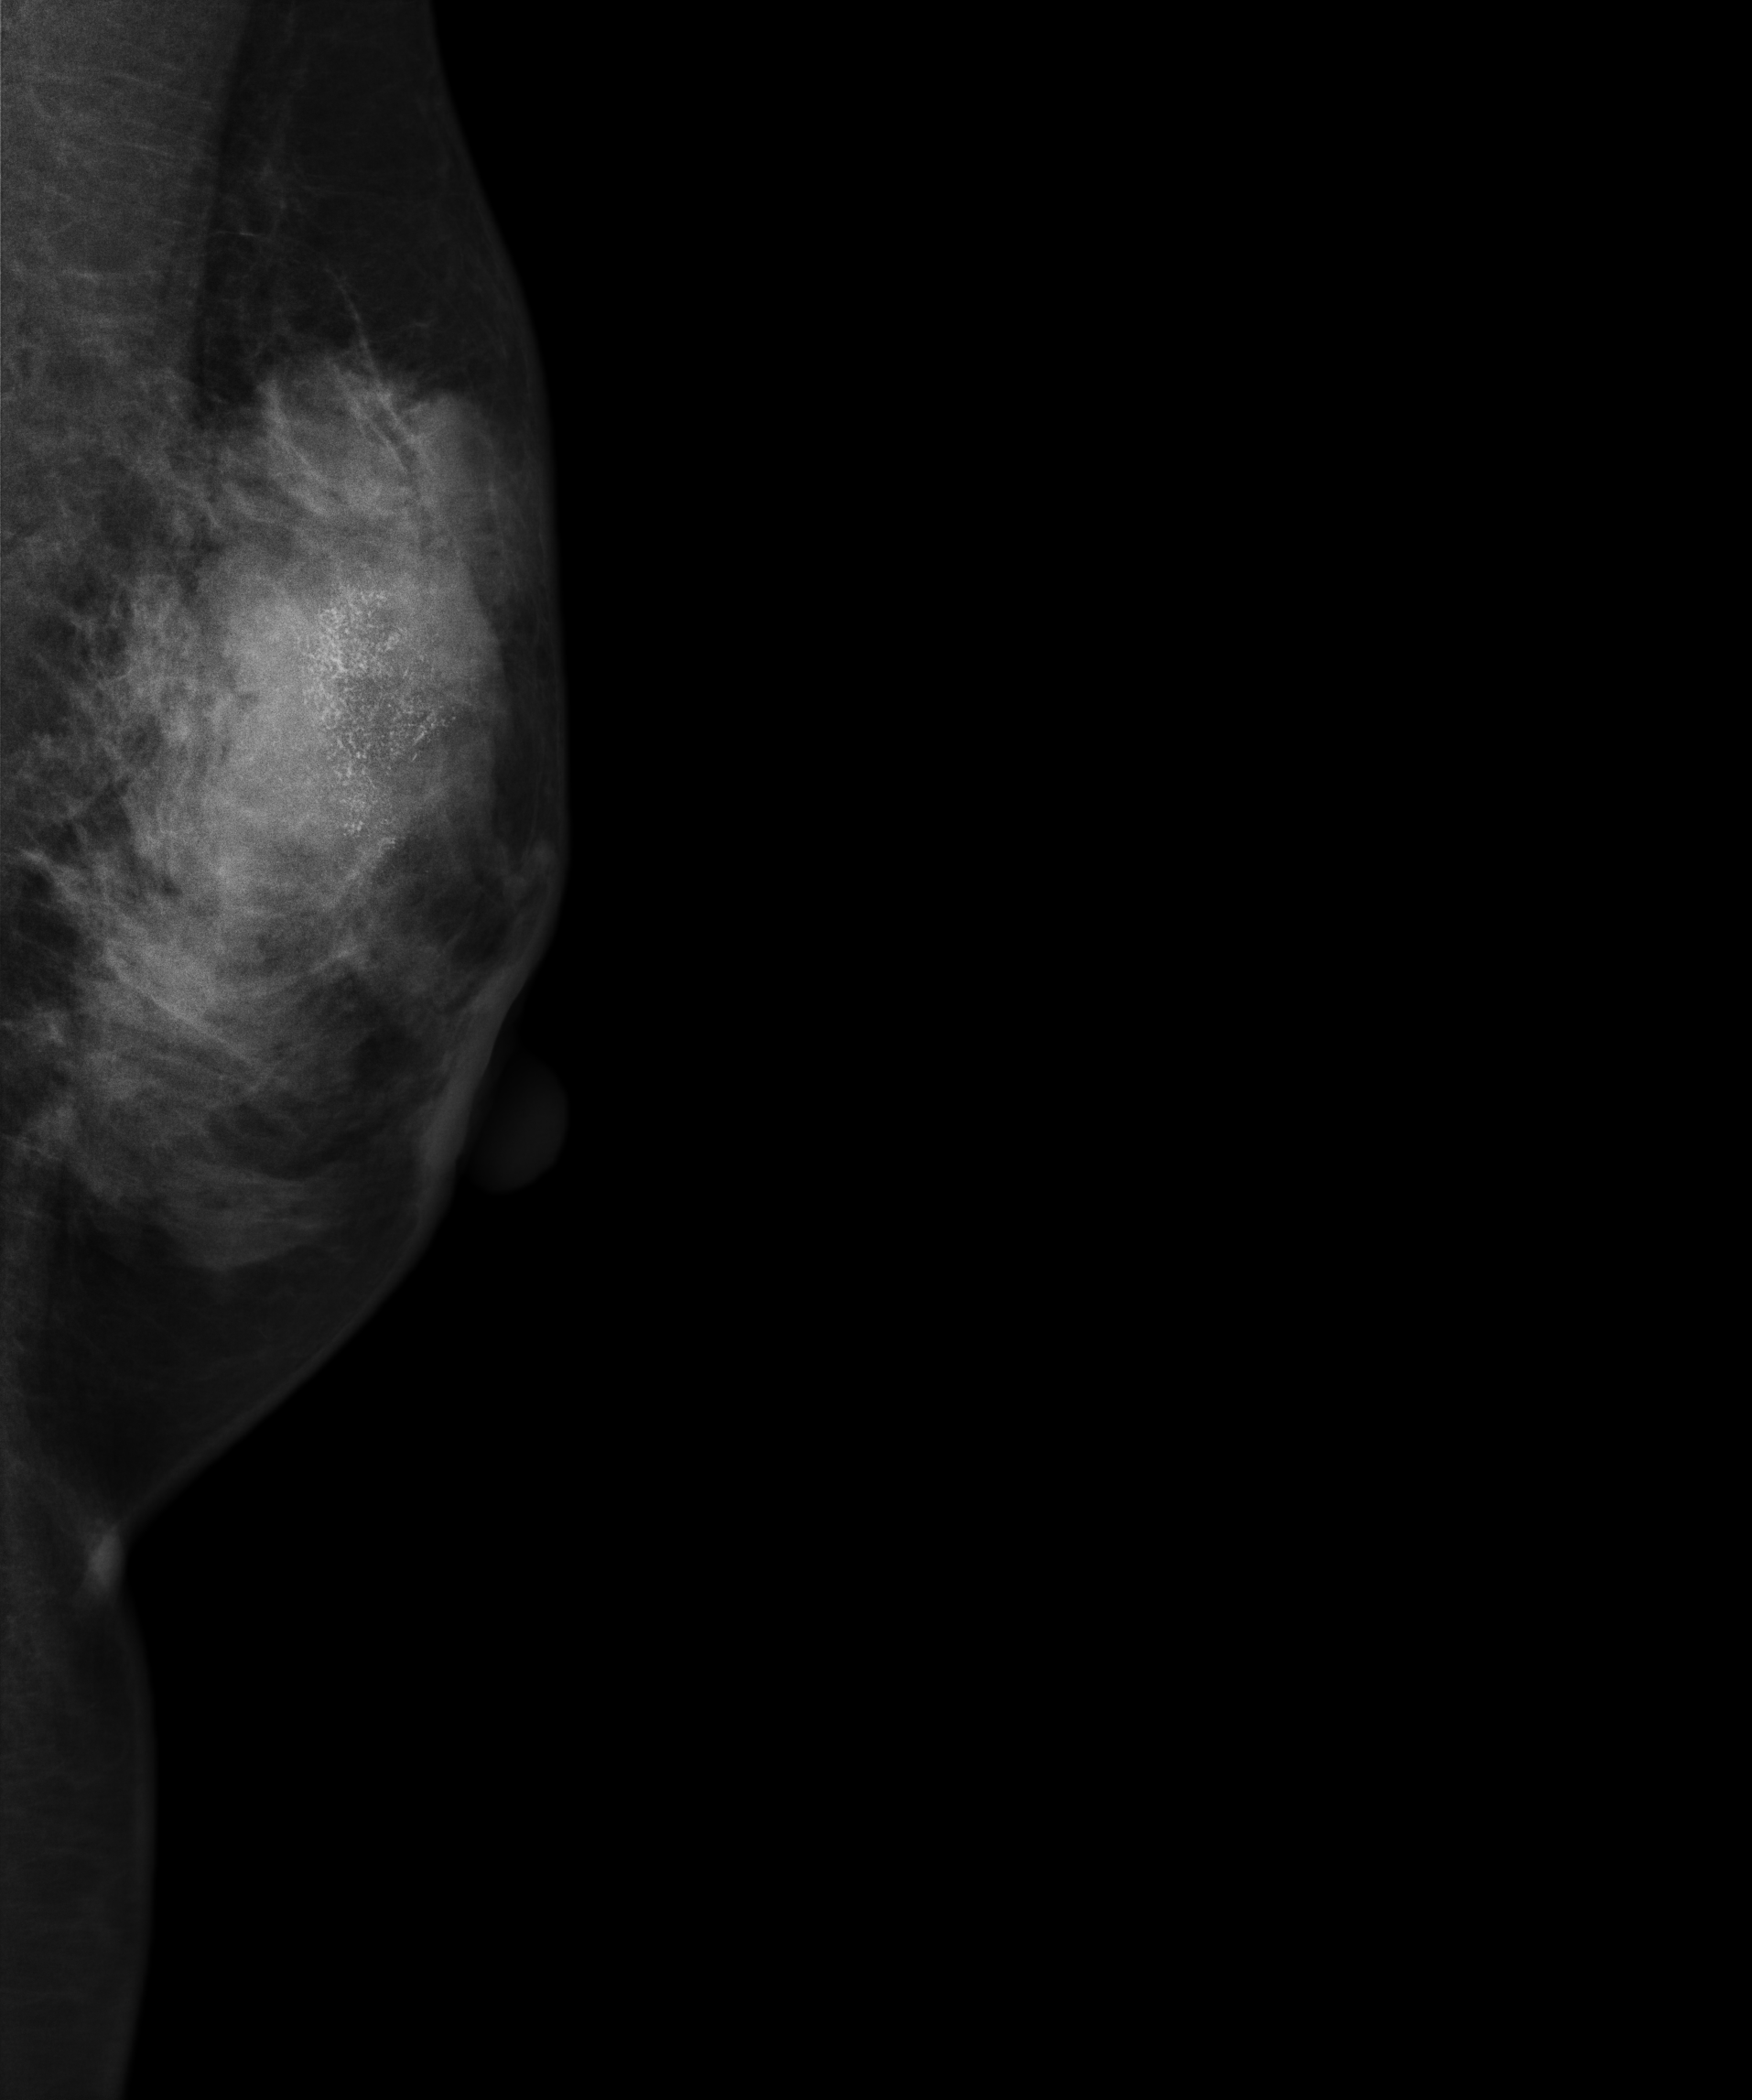
Mammogram, left breast, medio-lateral oblique view. Patient age 49.
This breast has a mass and calcifications, biopsy-proven malignant. Molecular subtype: luminal A.